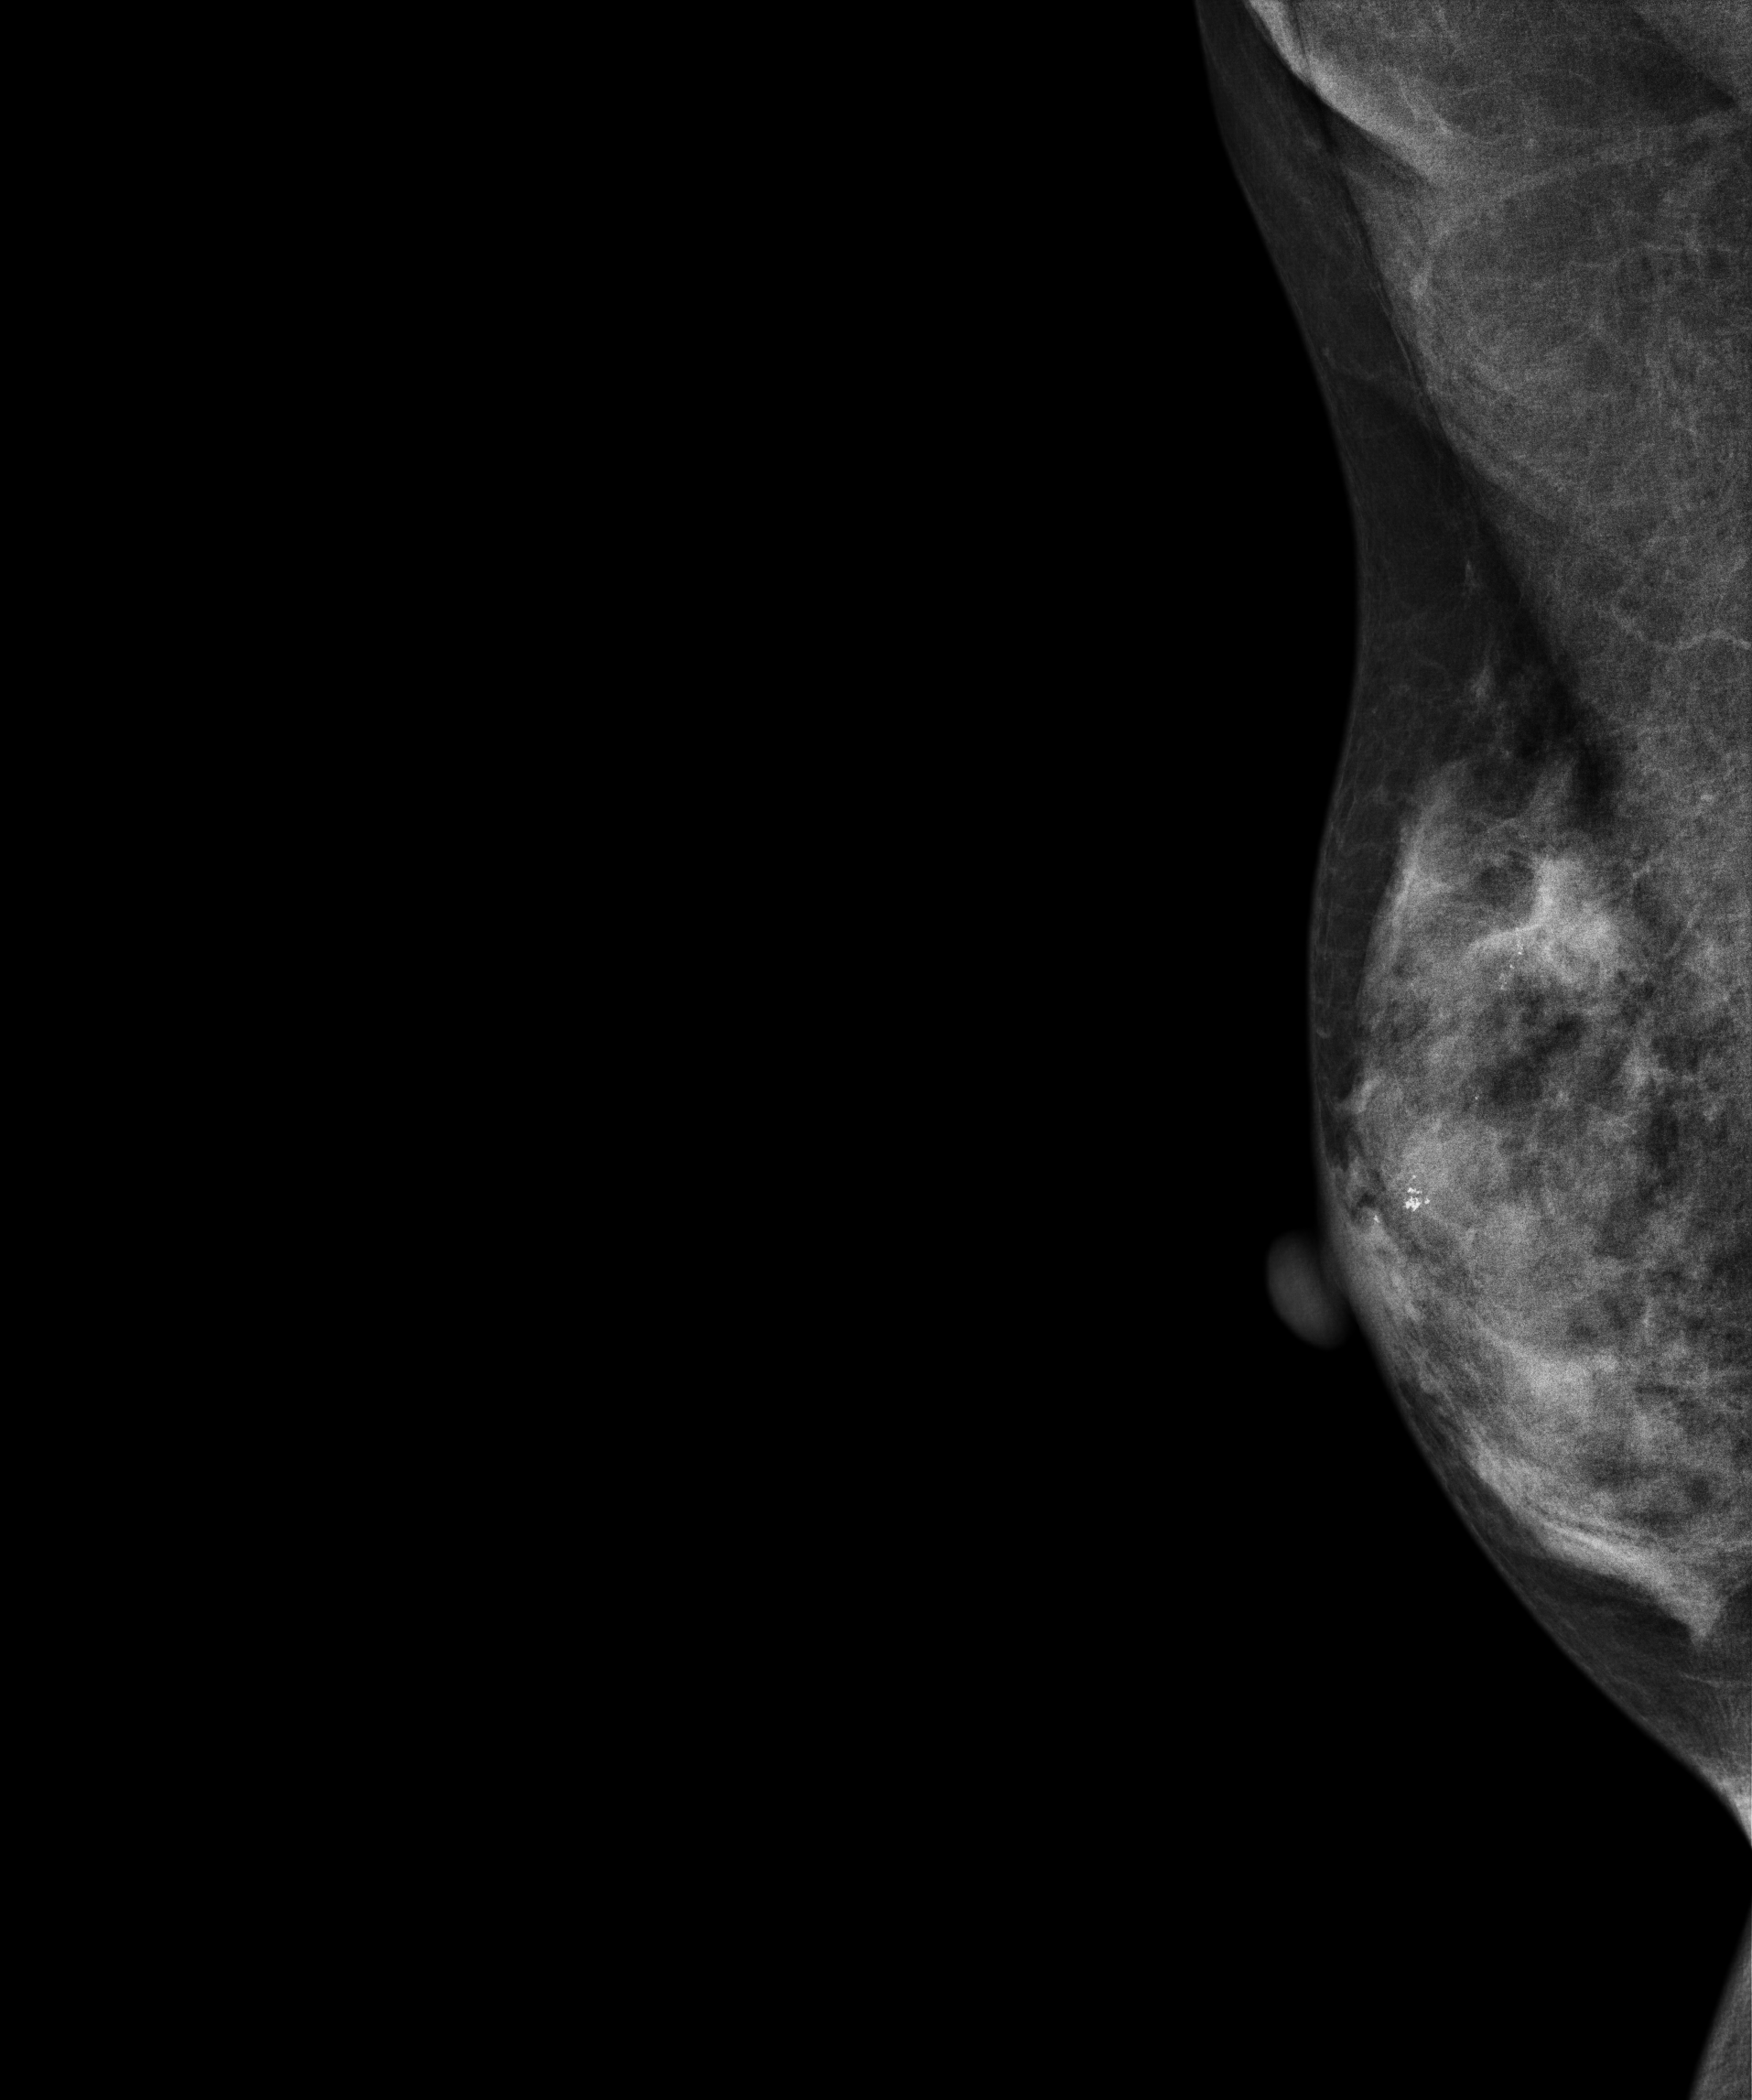
Digital mammography. Right breast, MLO projection. Patient age 46.
This breast has a mass and calcifications, biopsy-proven malignant.